Mammogram, right breast, MLO view. 64-year-old patient.
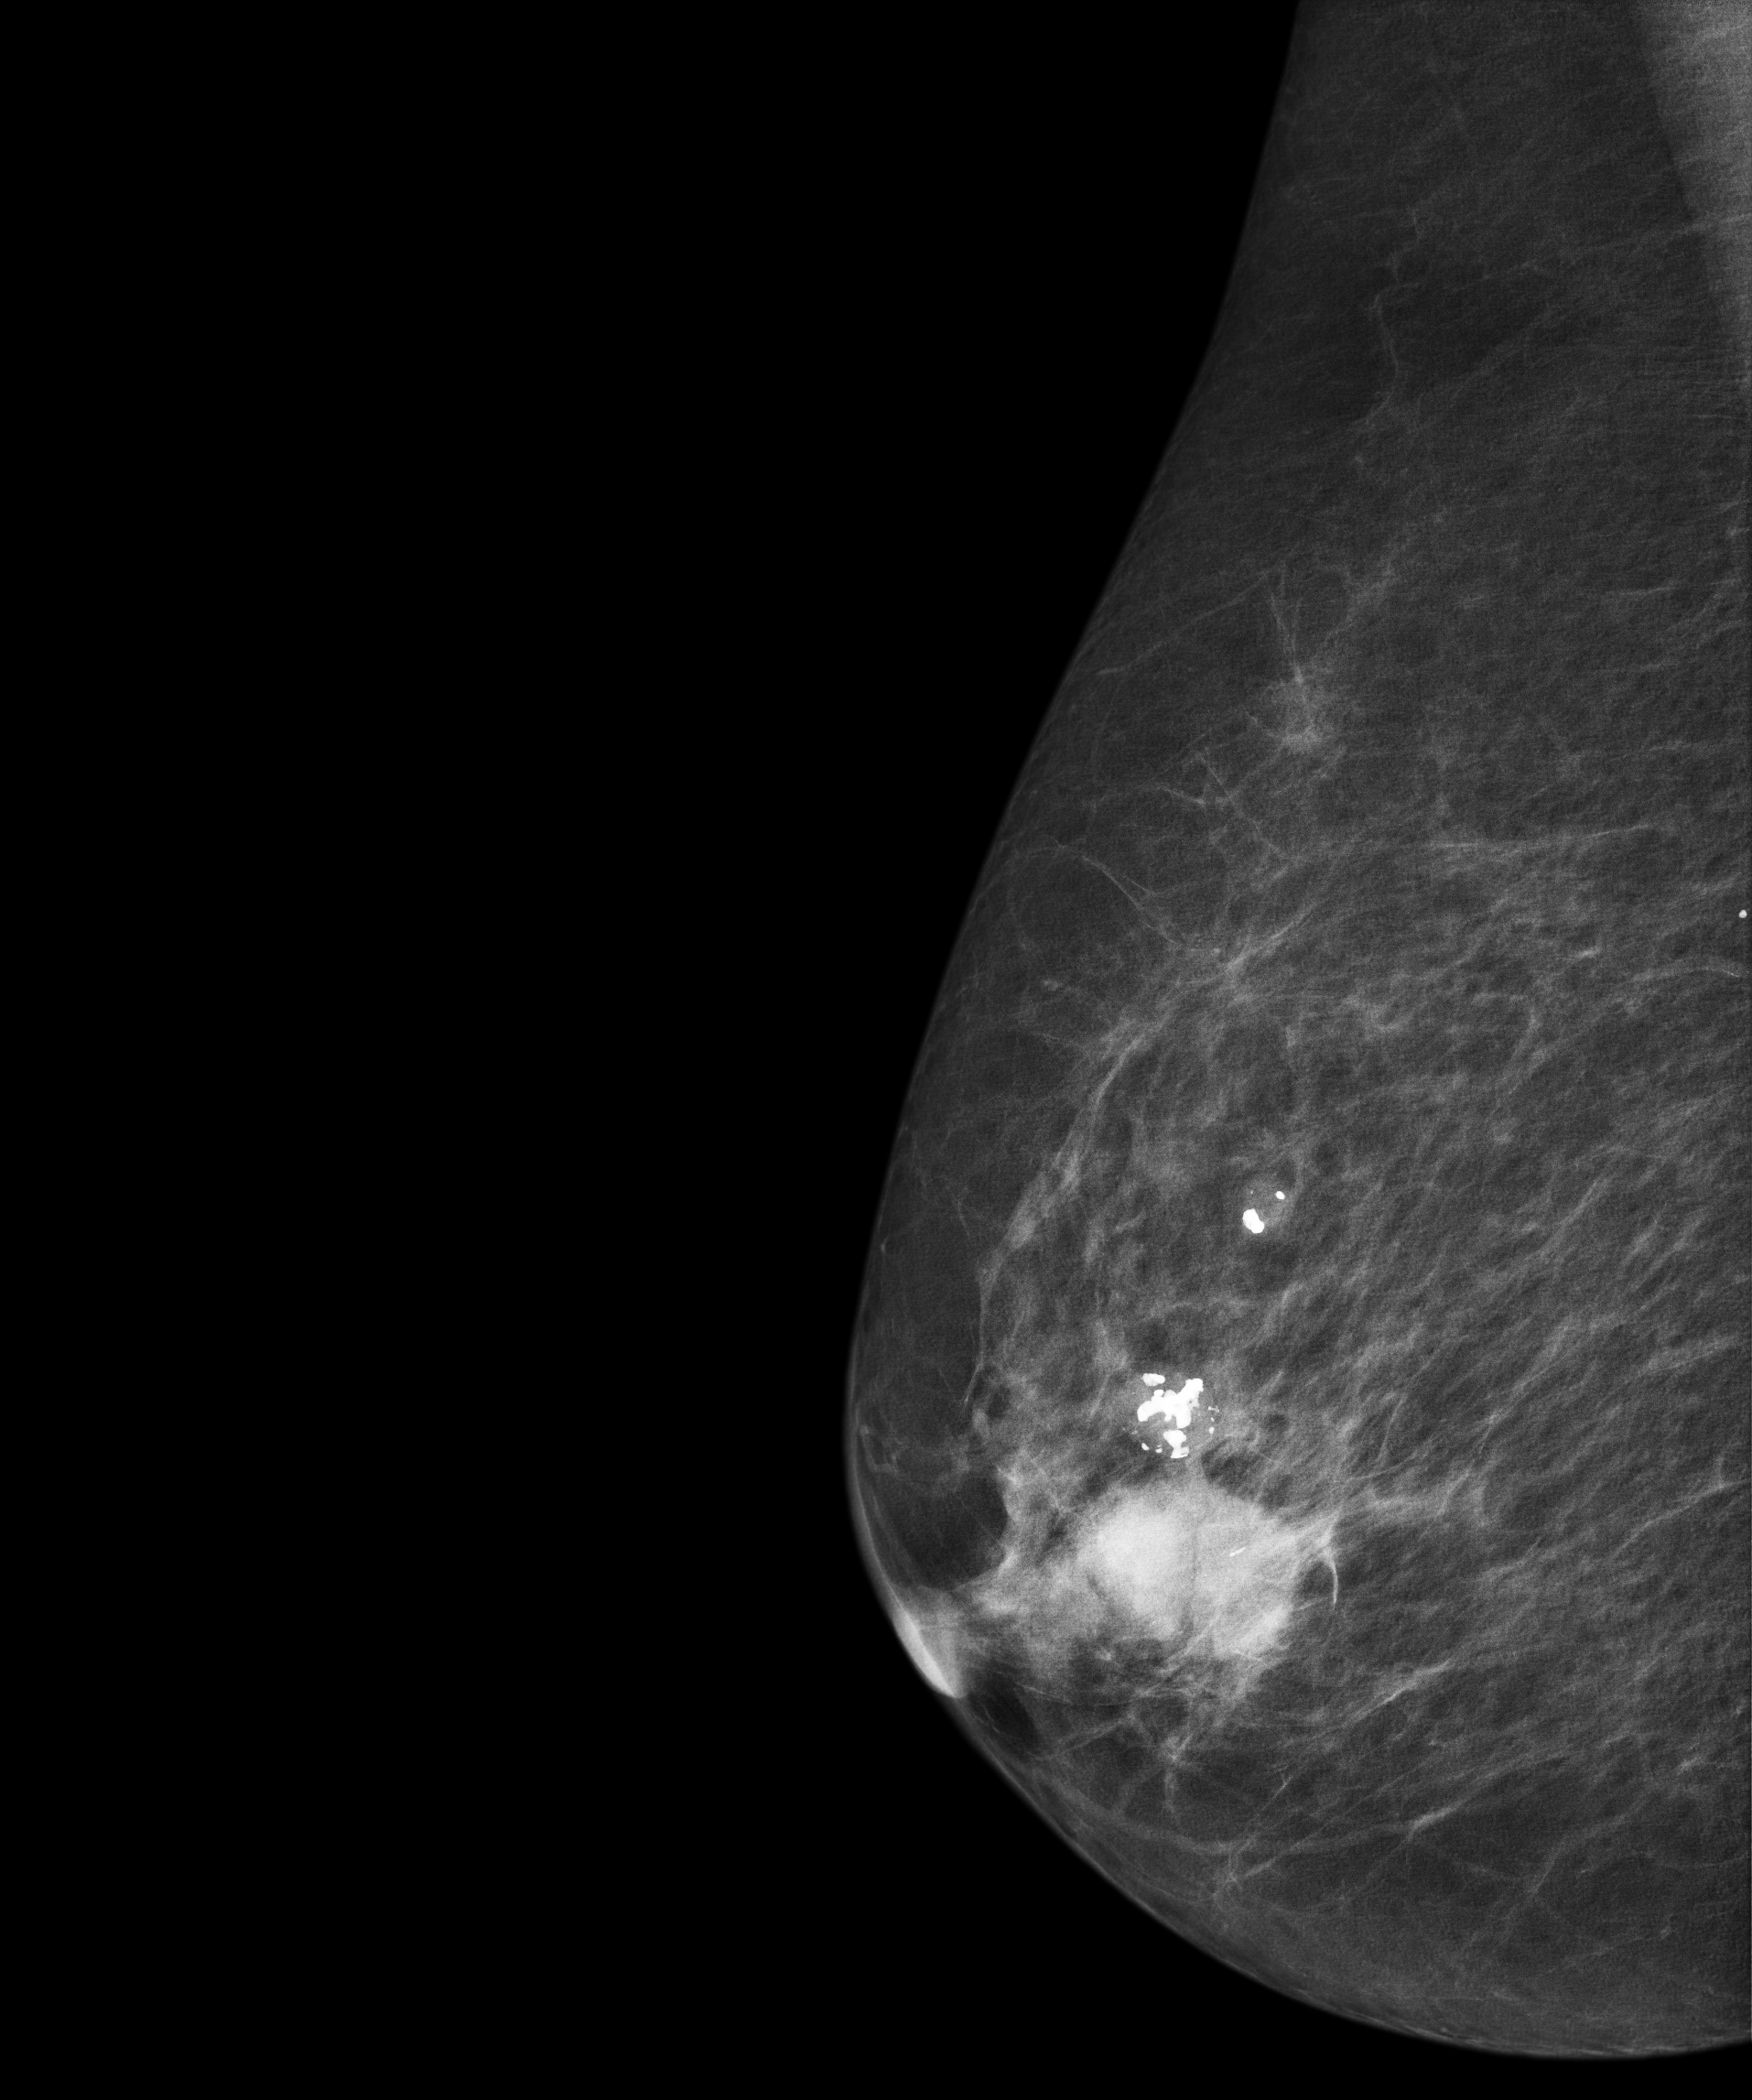
This breast has a mass, biopsy-proven benign.